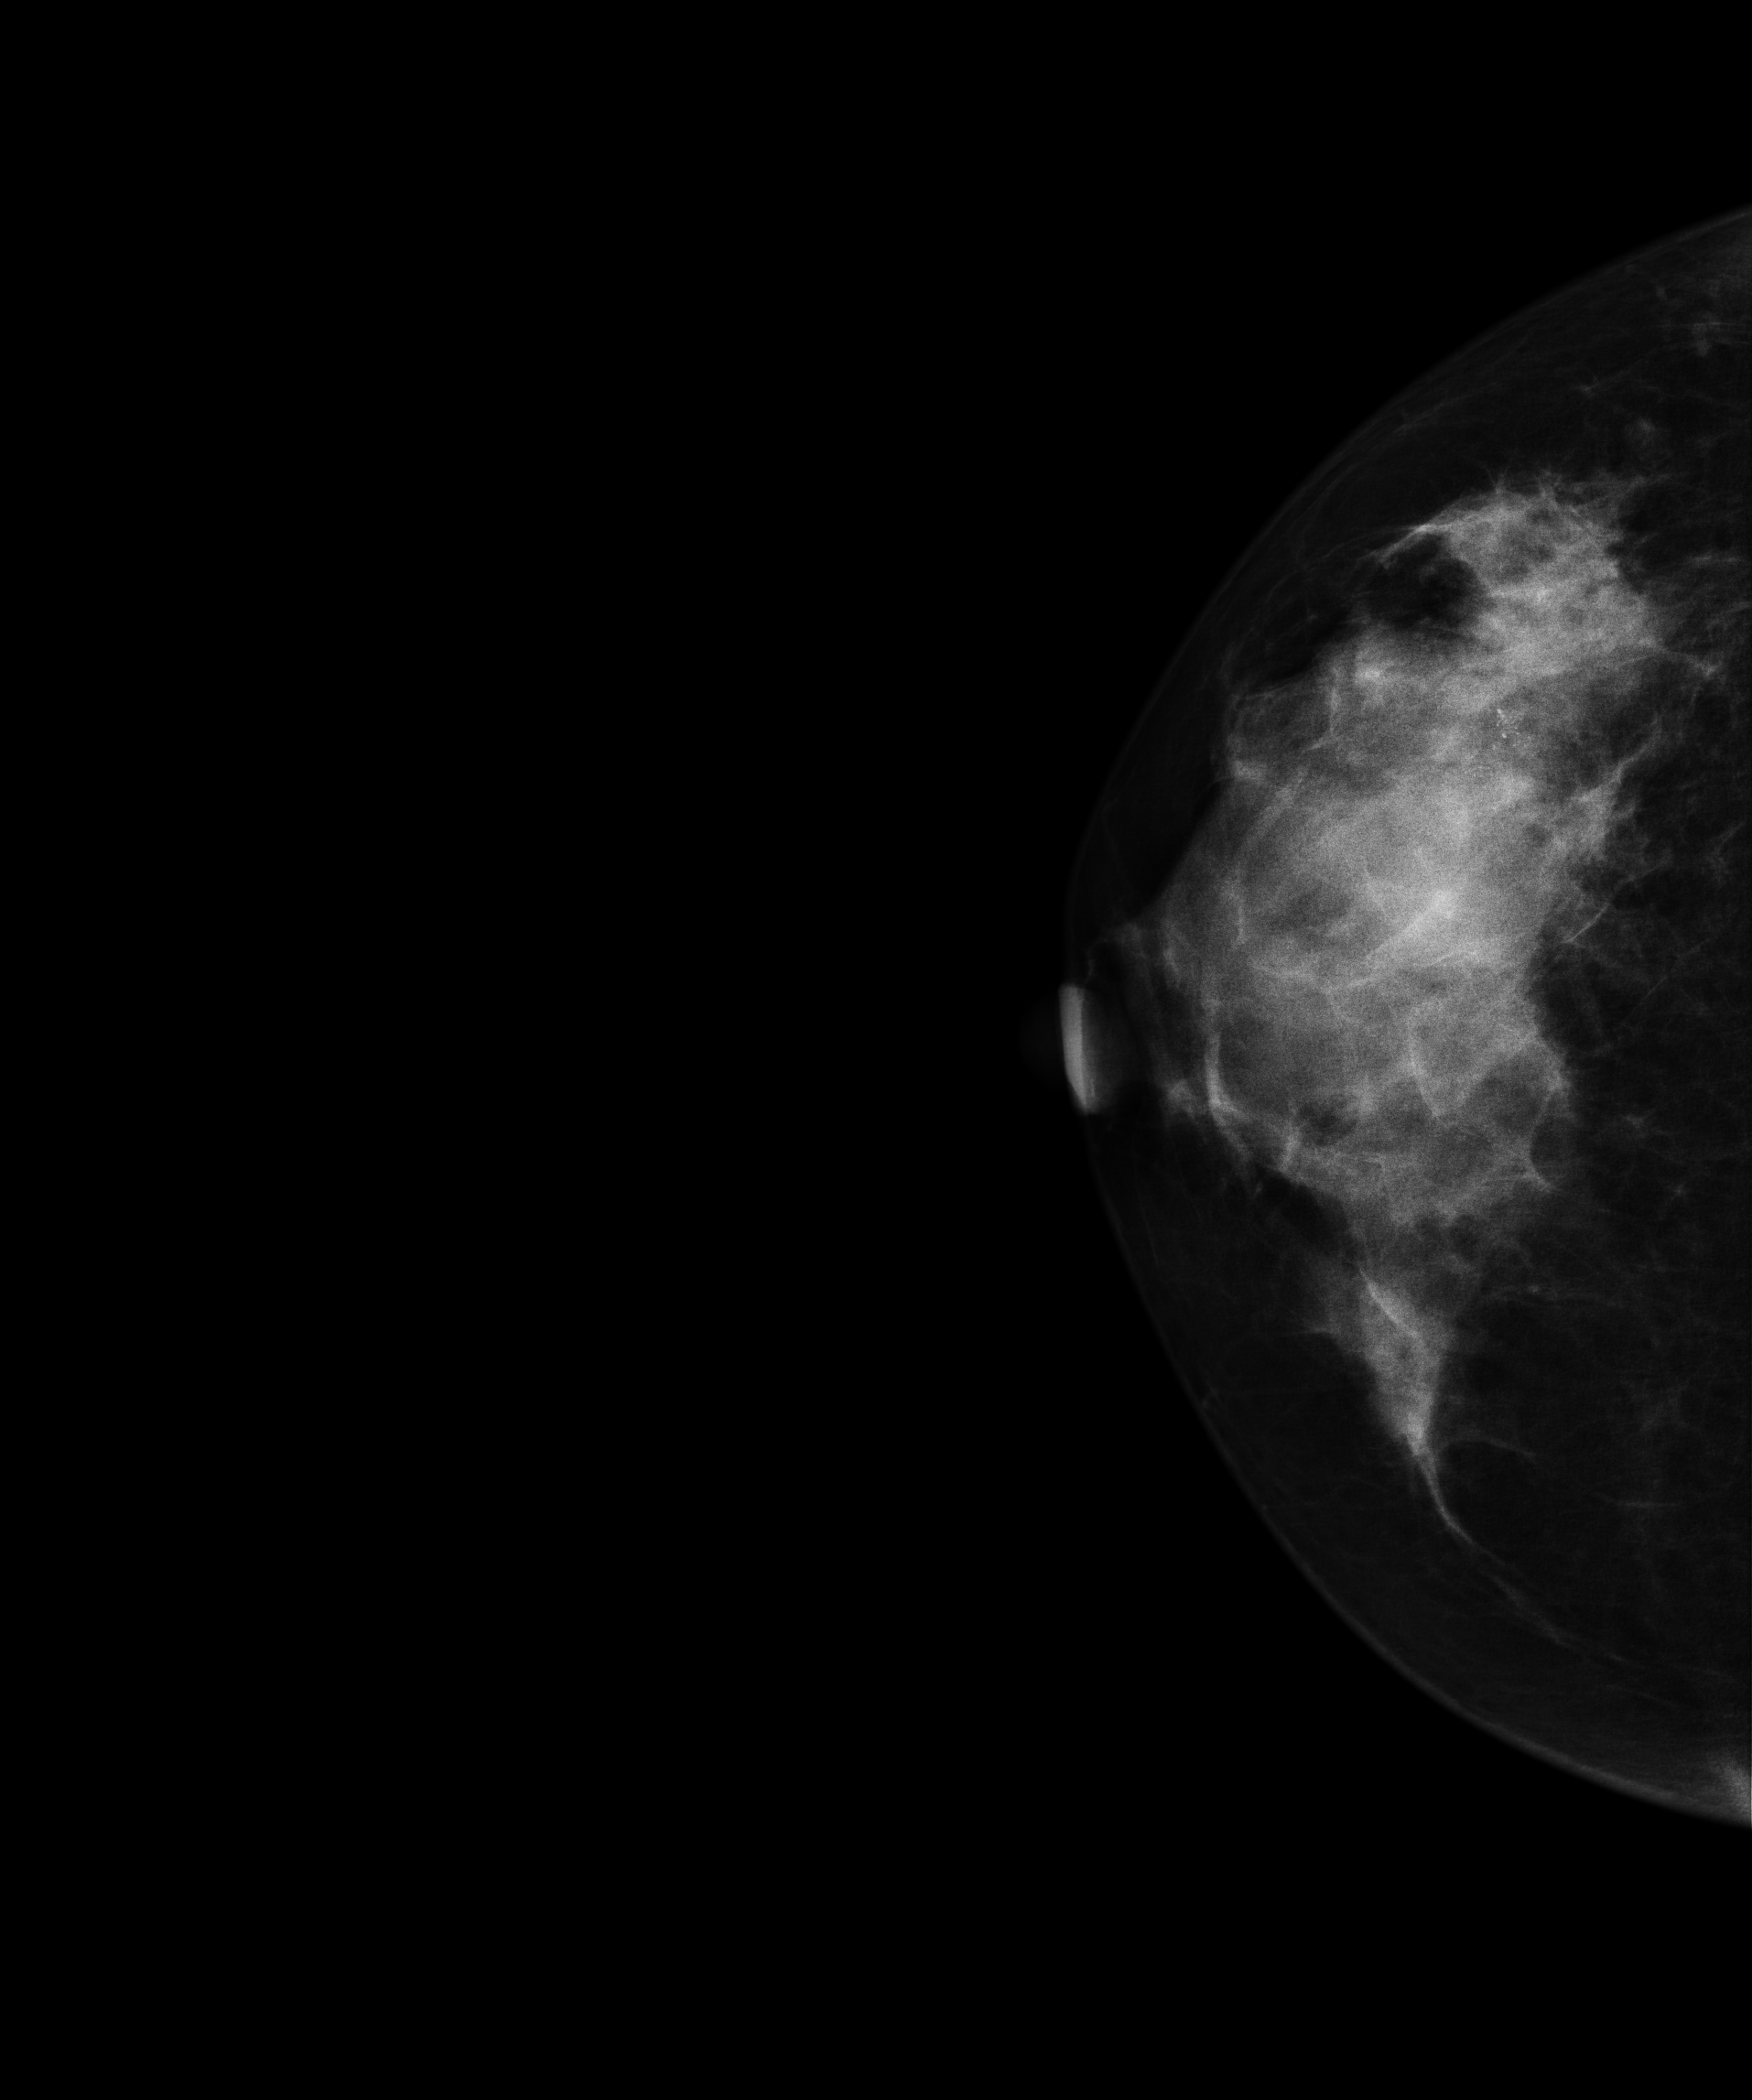
Right-breast mammogram, CC. 42 y/o patient.
This breast has calcifications, histologically confirmed malignant.